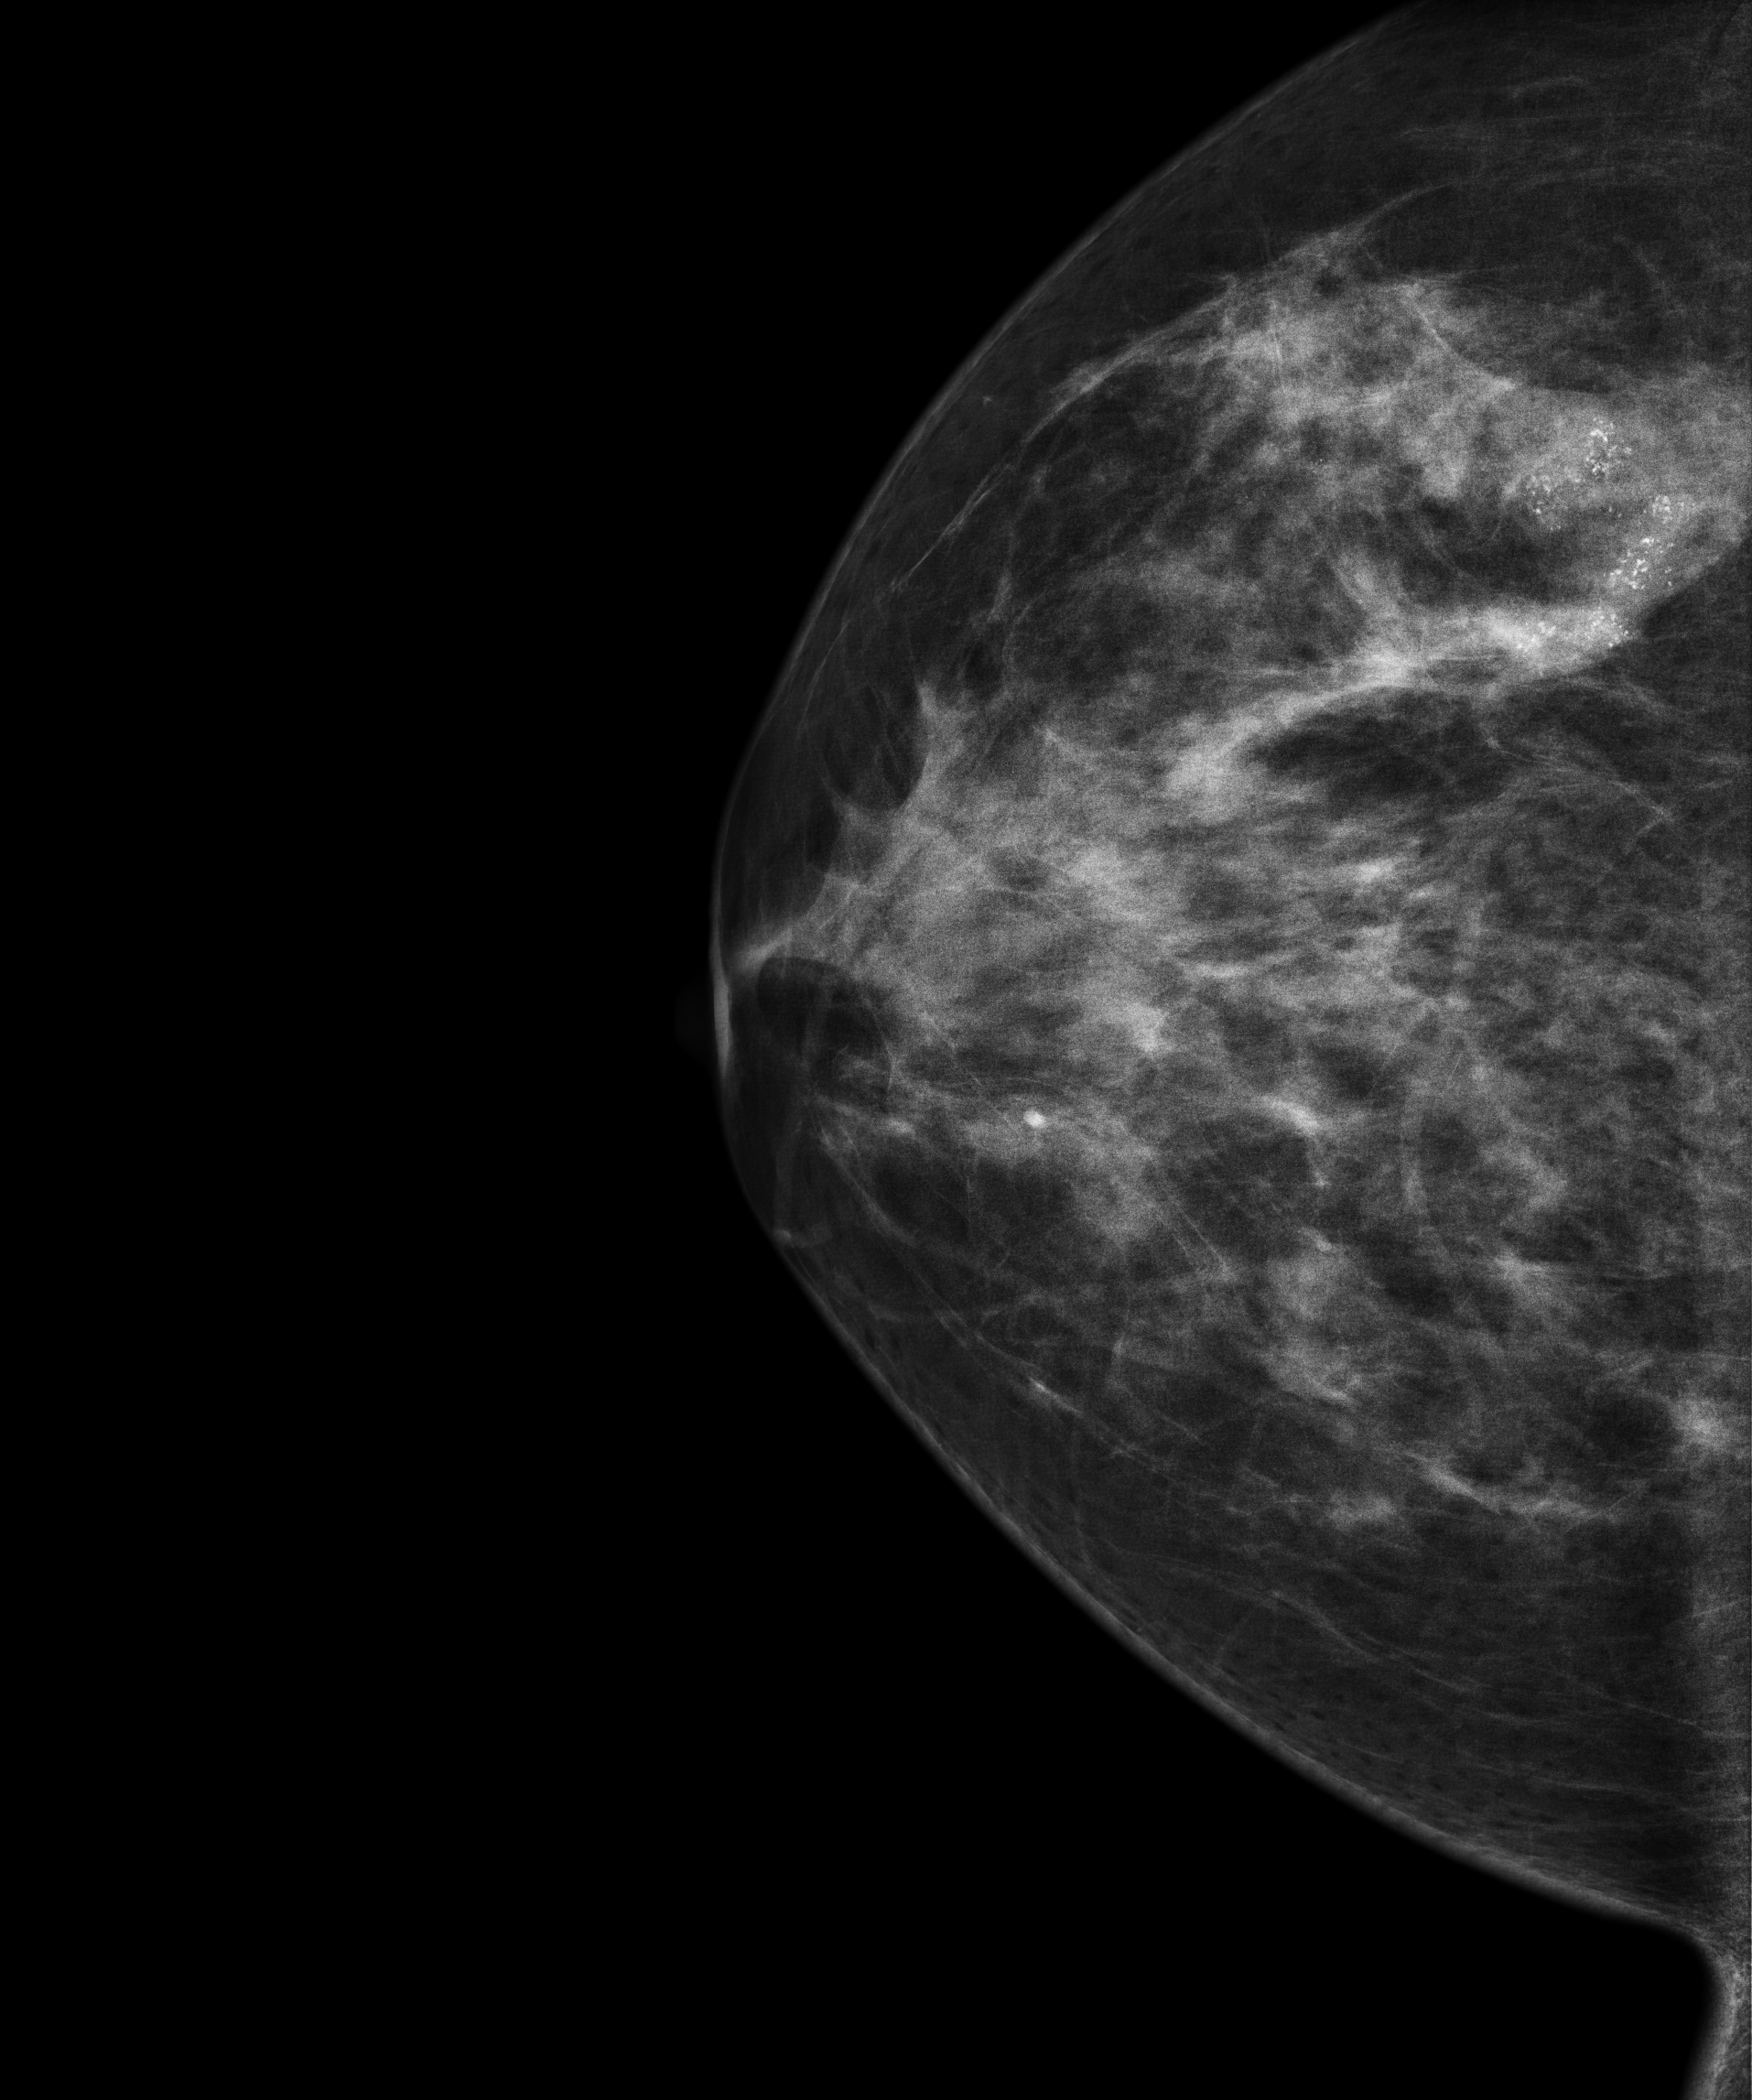
Mammogram — right cranio-caudal. 38-year-old patient.
This breast has a mass and calcifications, histologically confirmed malignant.